Right-breast mammogram, MLO. 38 y/o patient.
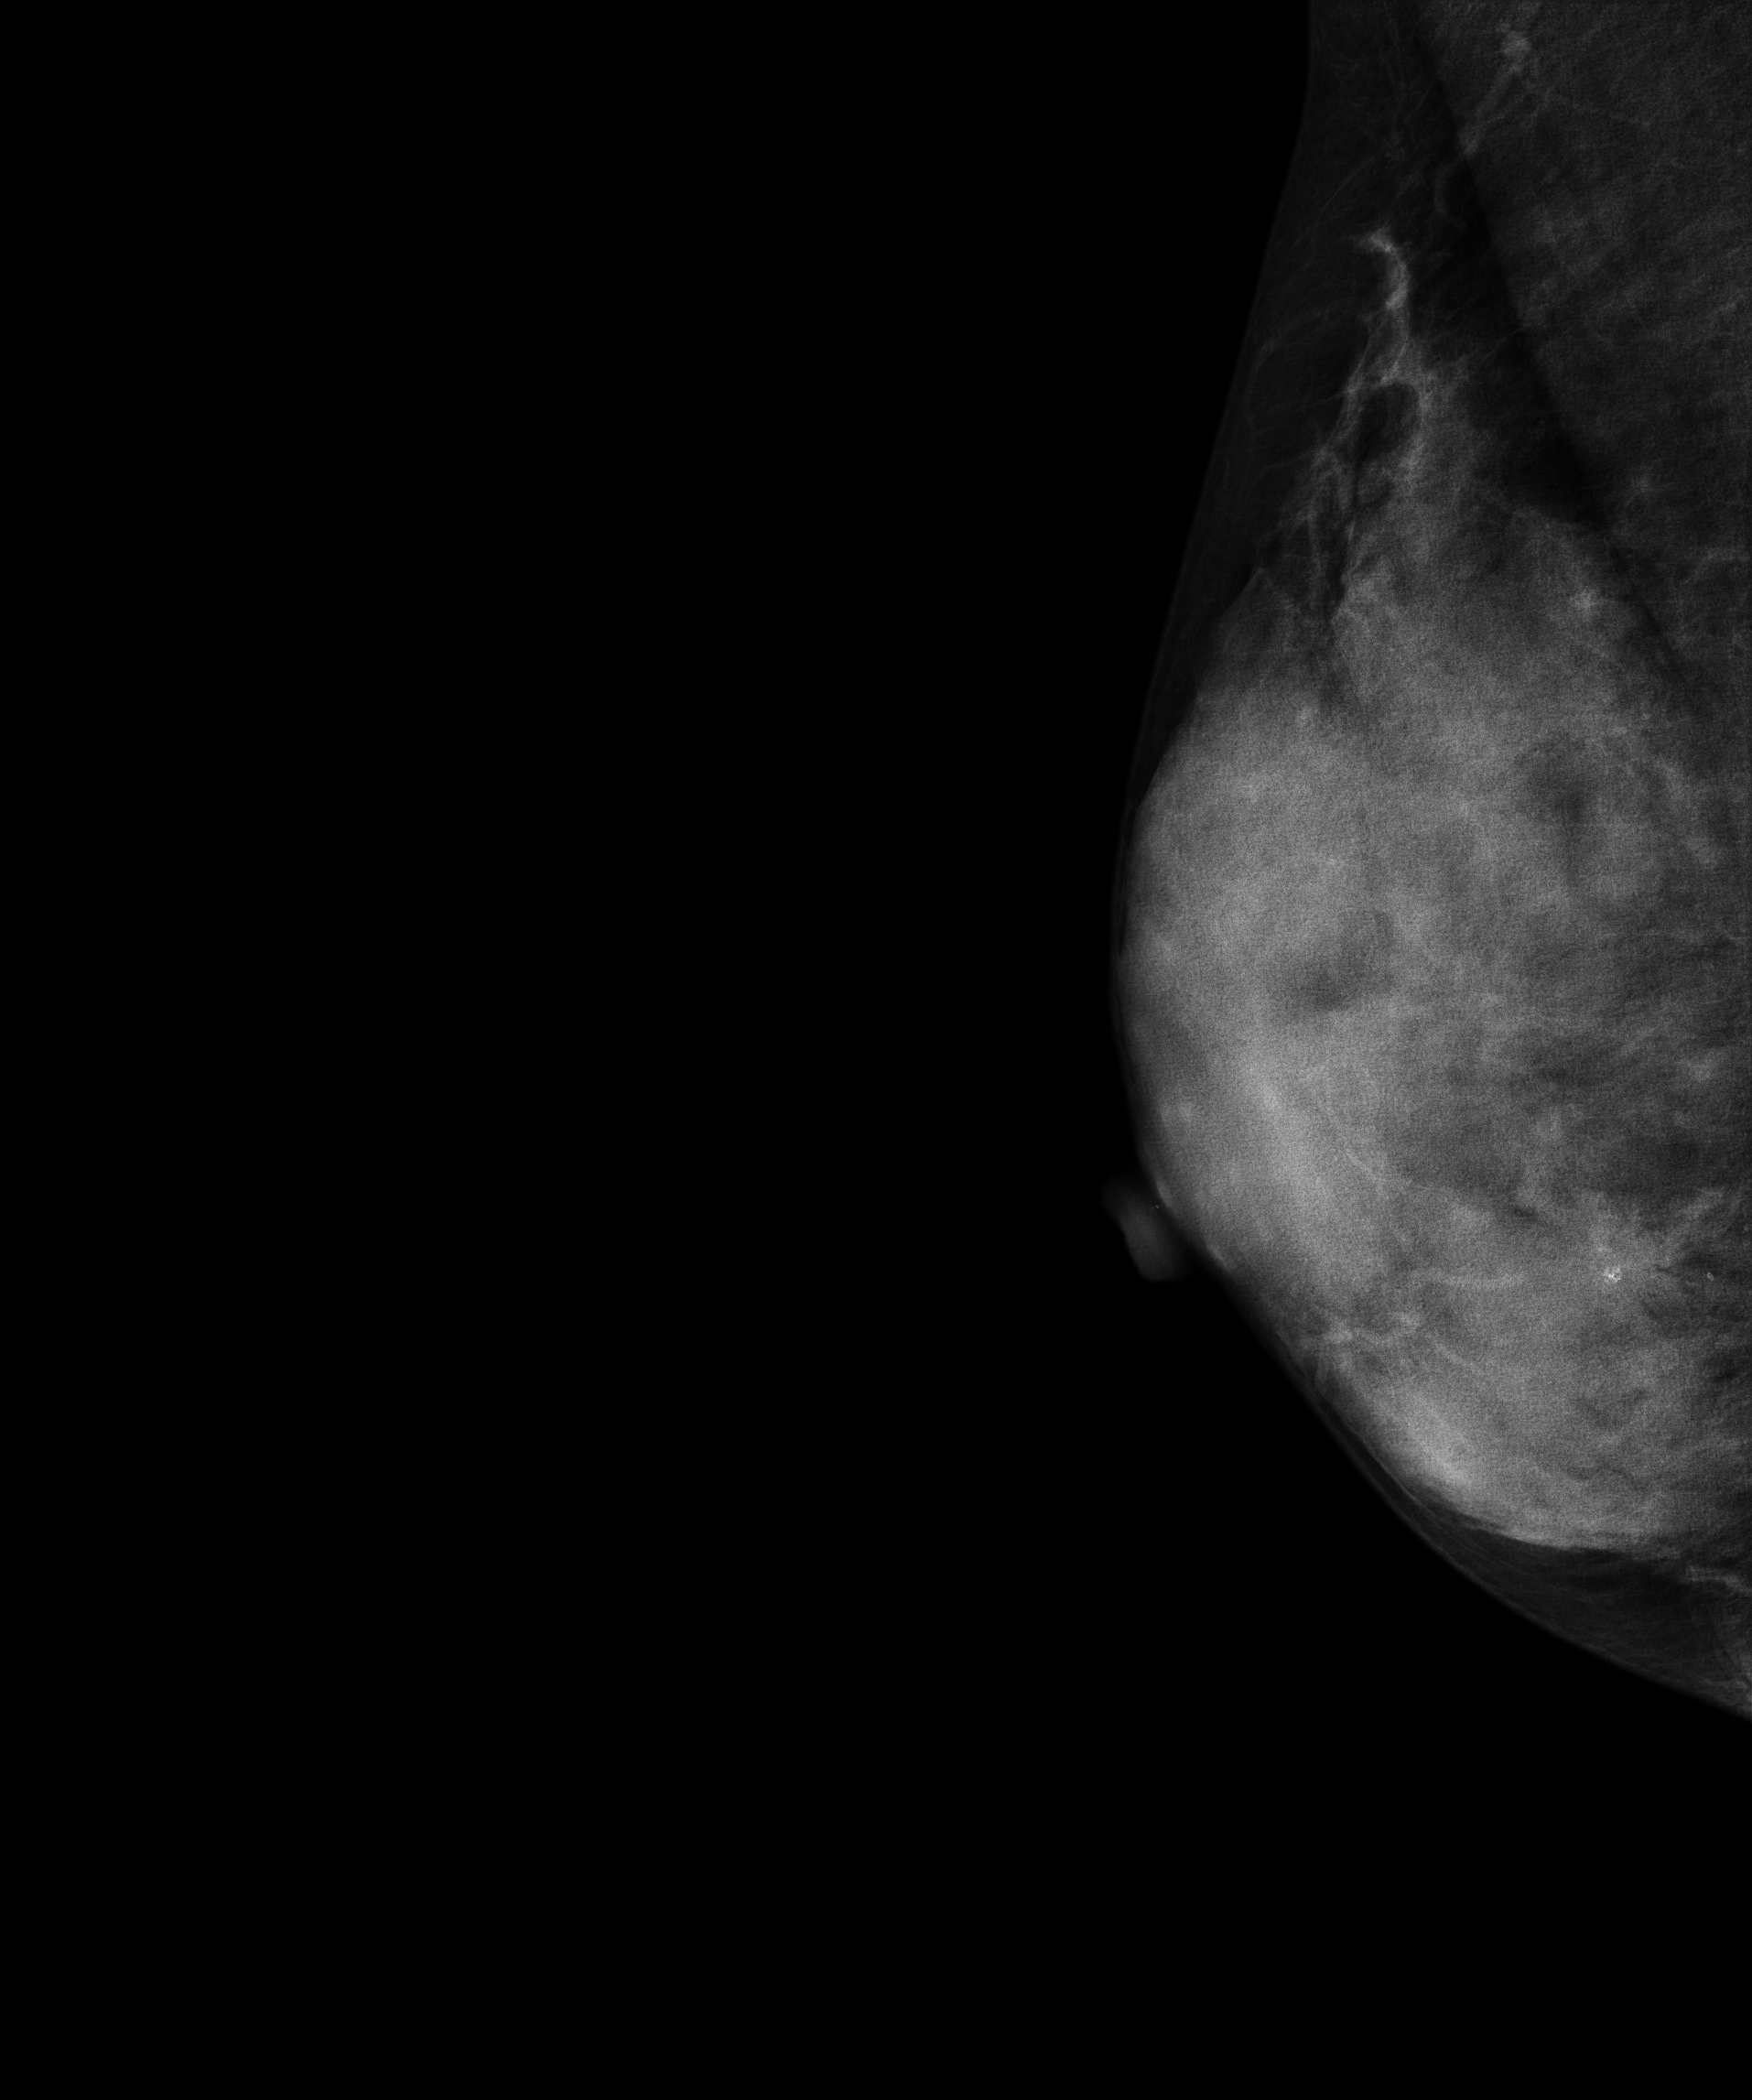
This breast has a mass and calcifications, pathology-confirmed benign.